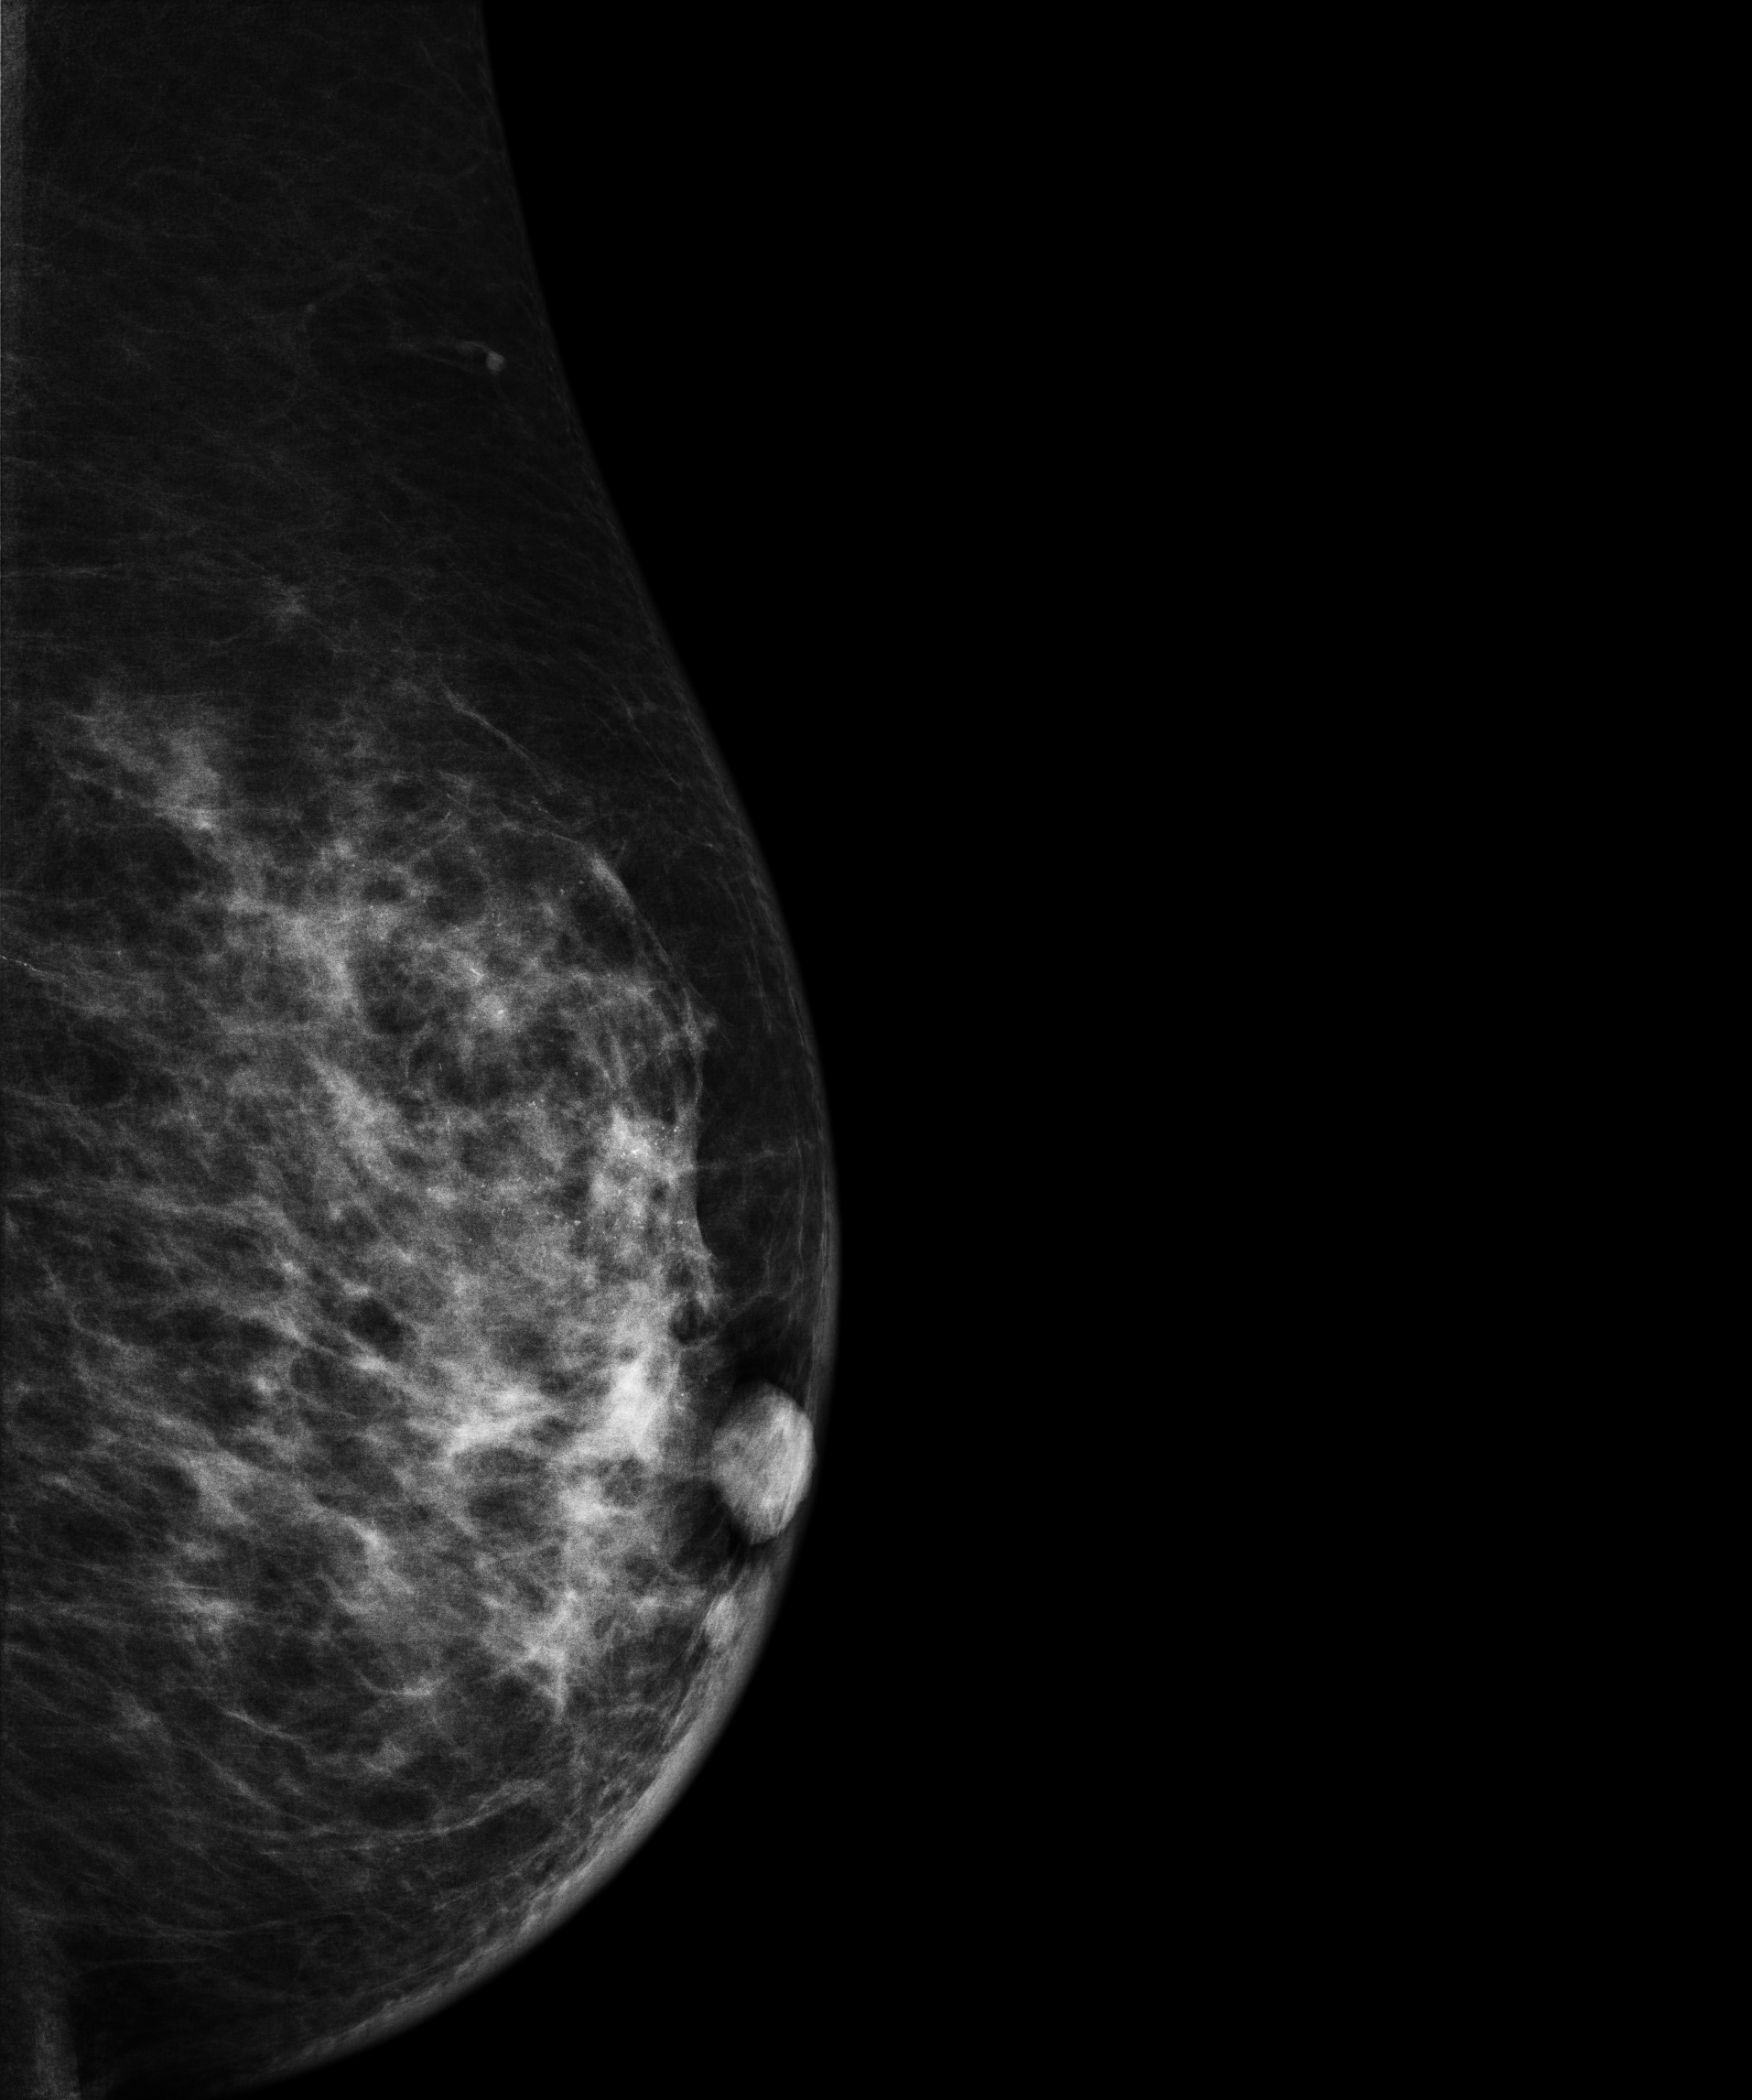
Mammogram — left medio-lateral oblique. 57 y/o patient.
This breast has calcifications, pathology-confirmed malignant. Molecular subtype: luminal B.